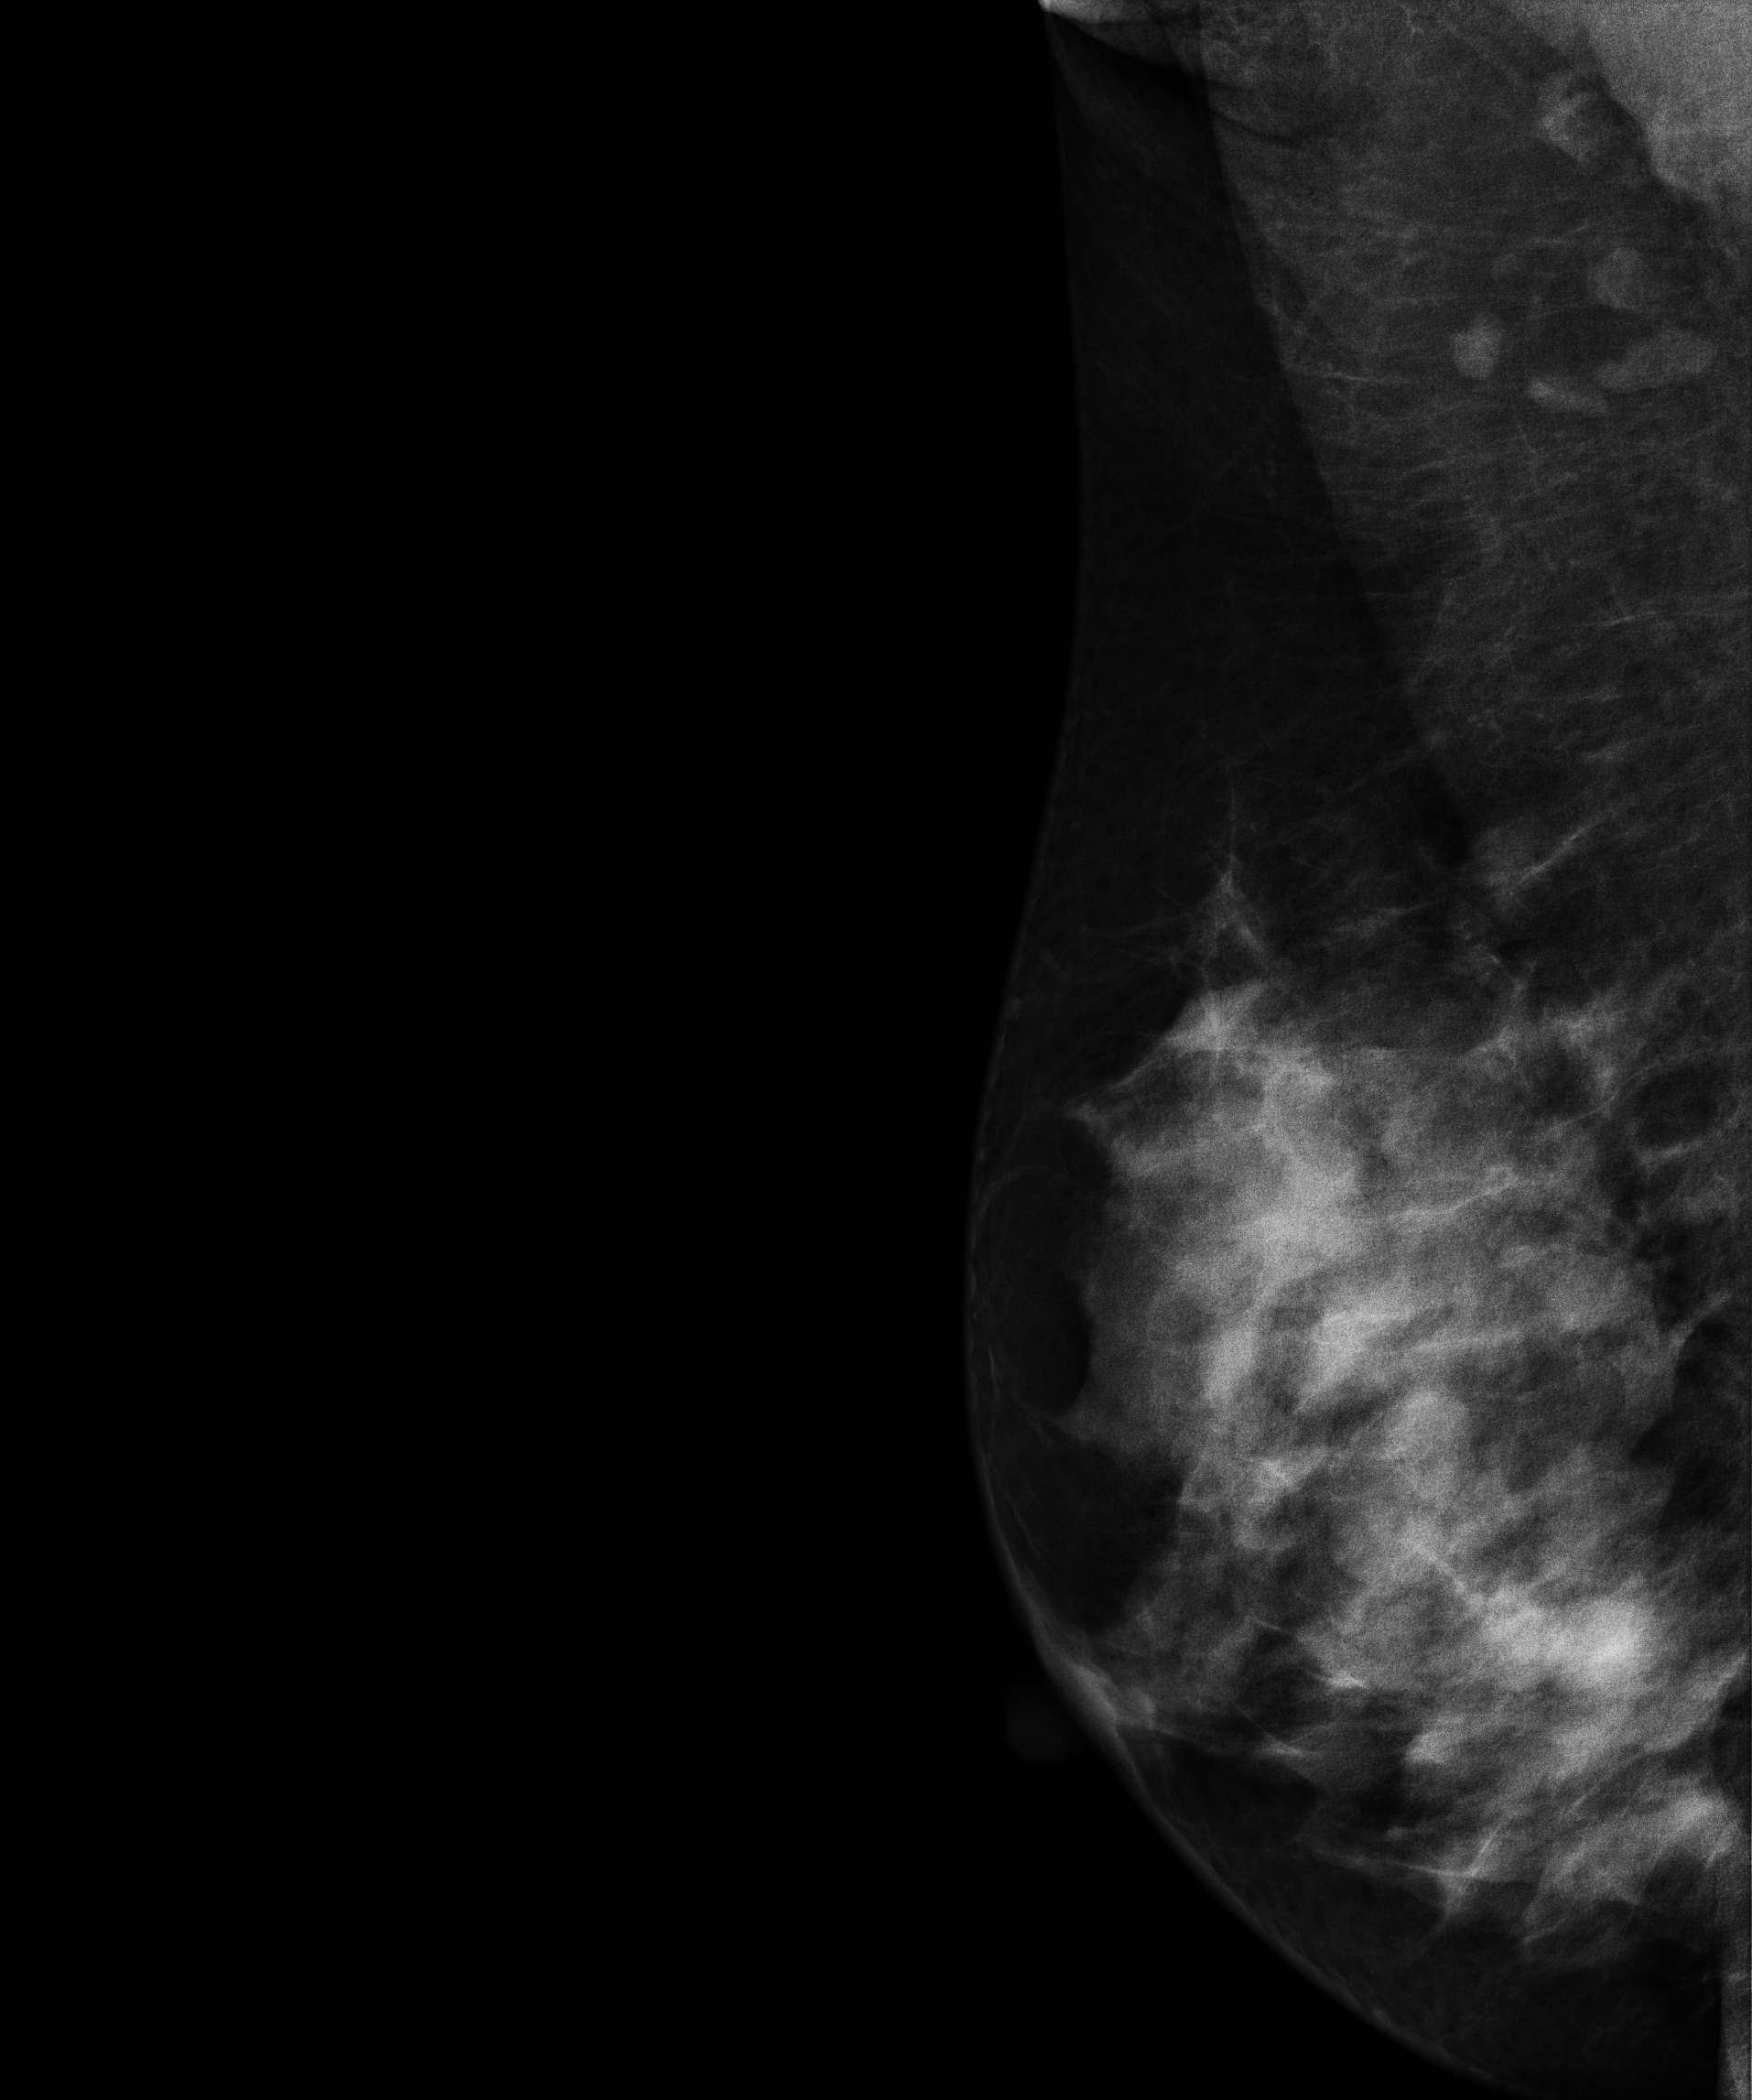
Digital mammography. Right breast, medio-lateral oblique projection. 43-year-old patient.
This breast has calcifications, histologically confirmed benign.